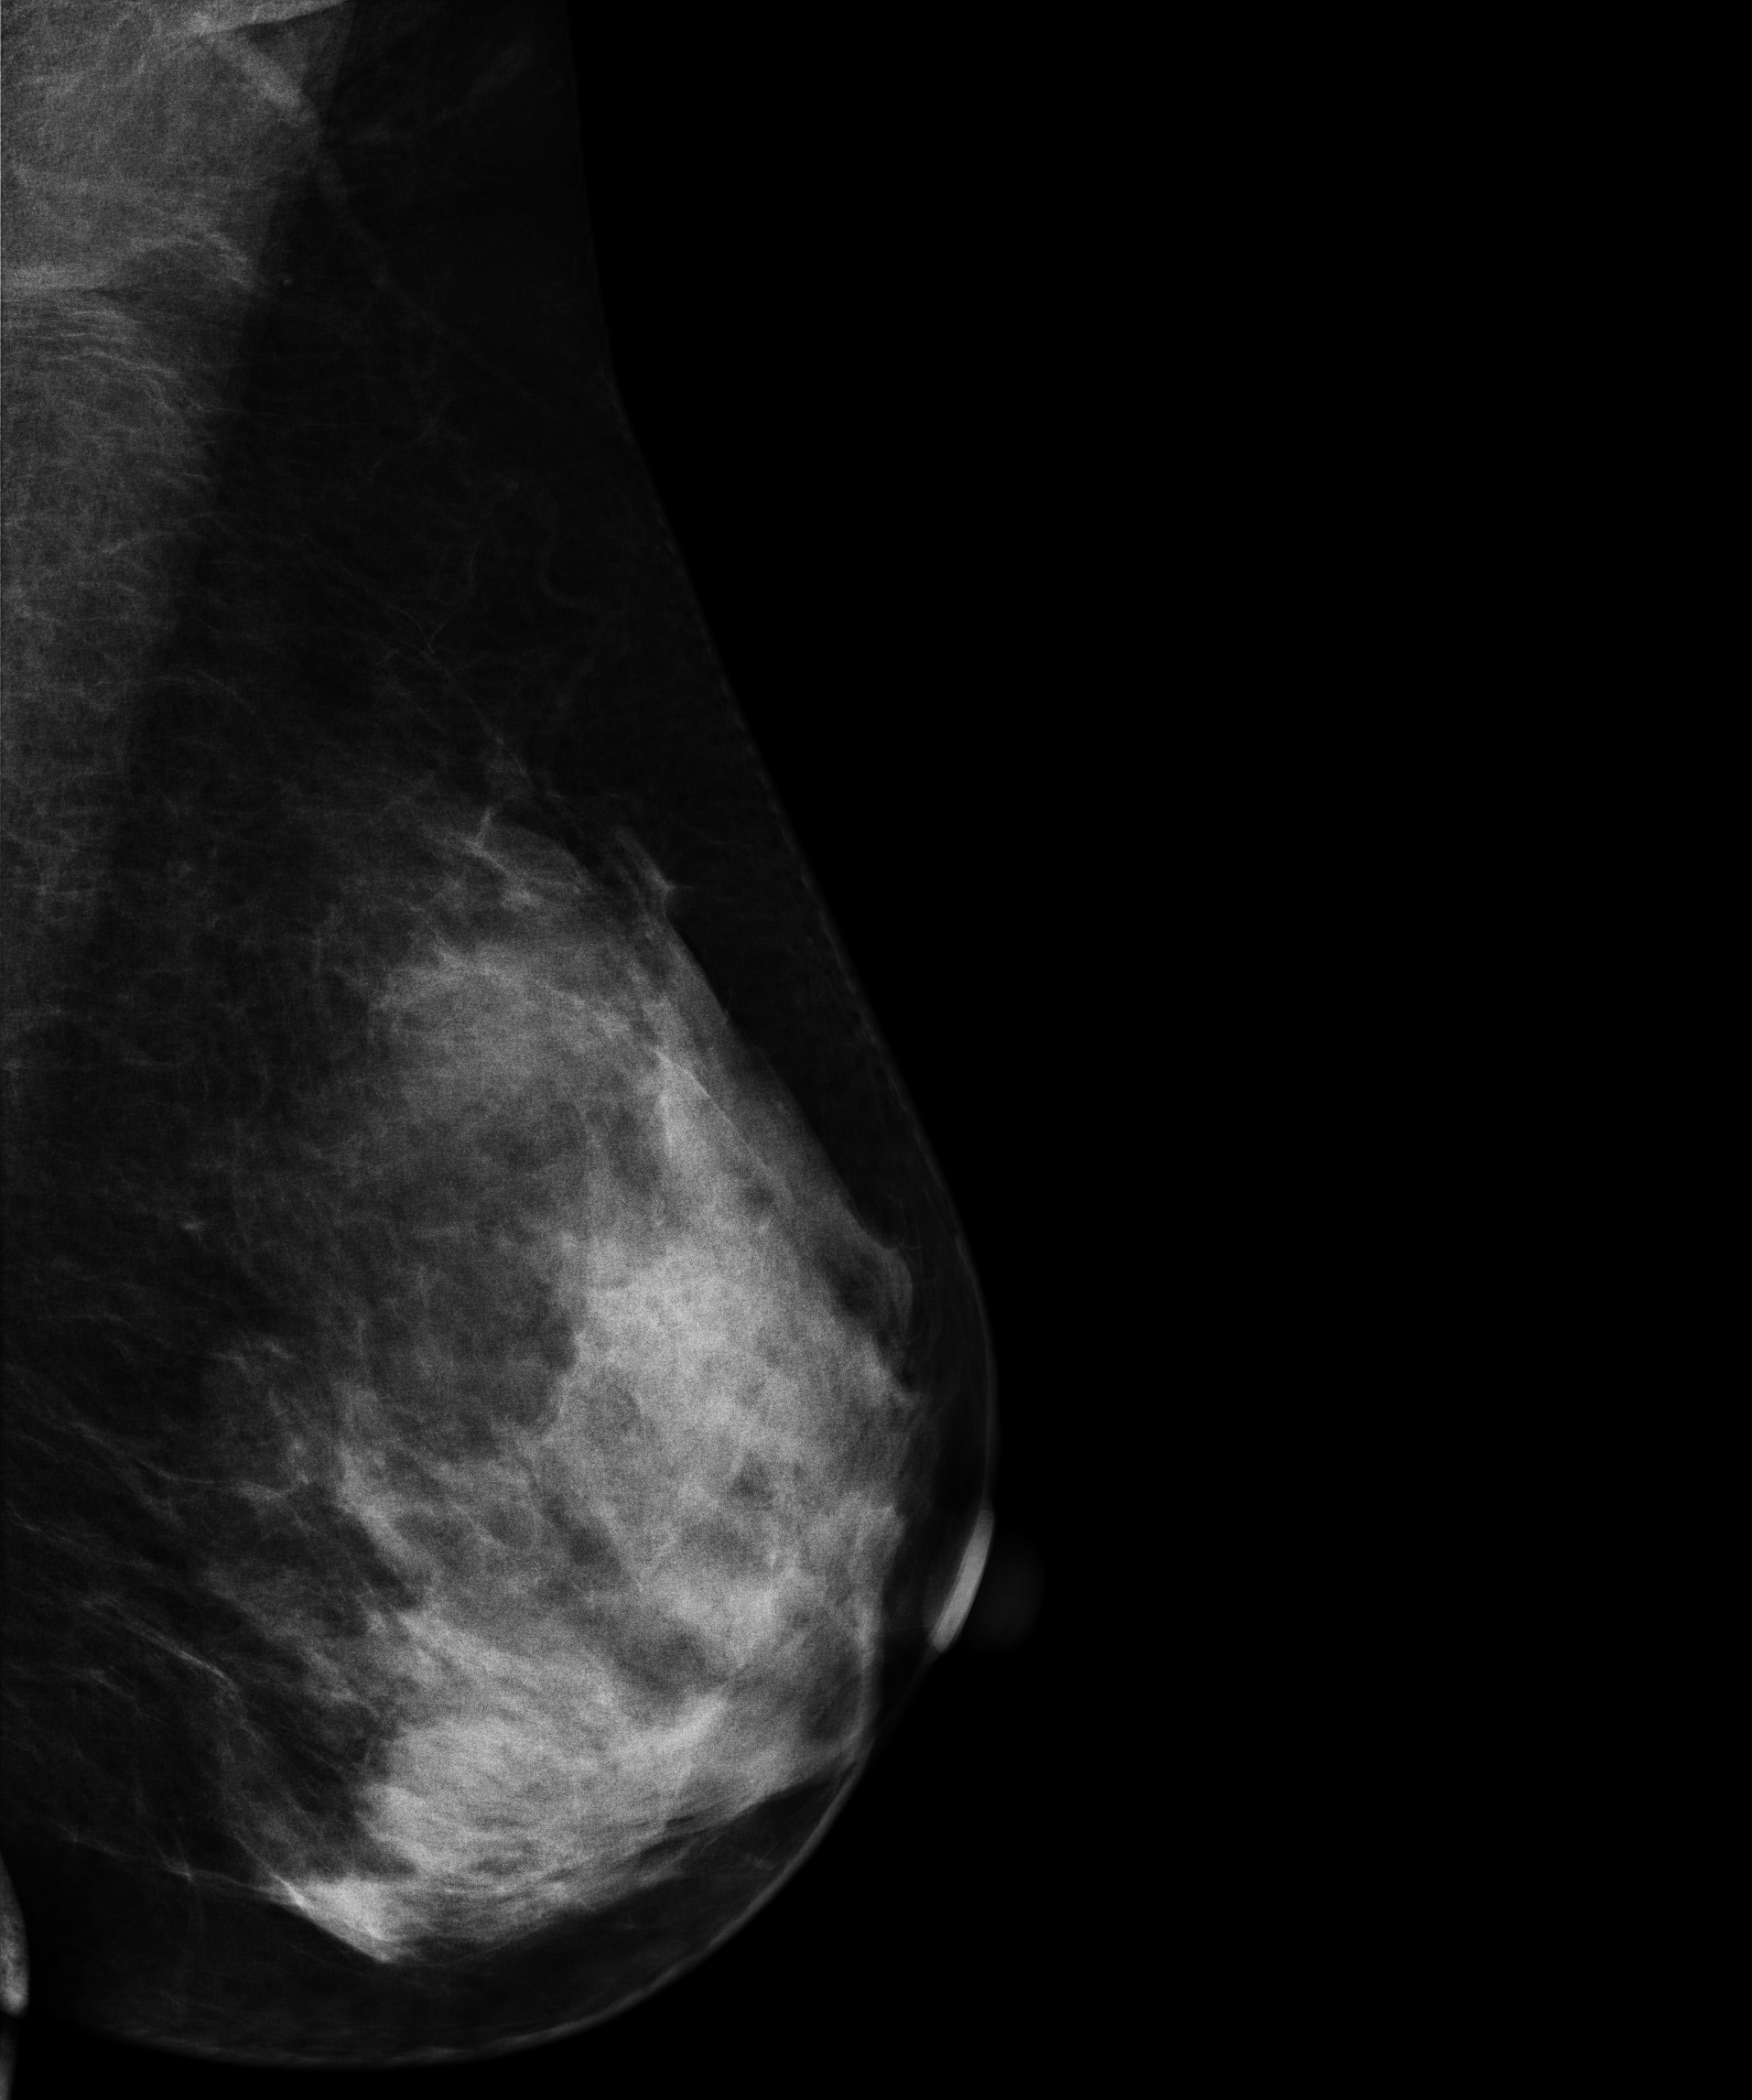
Left-breast mammogram, medio-lateral oblique. Patient age 44.
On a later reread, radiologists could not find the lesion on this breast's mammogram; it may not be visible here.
This breast has a mass, biopsy-confirmed benign.